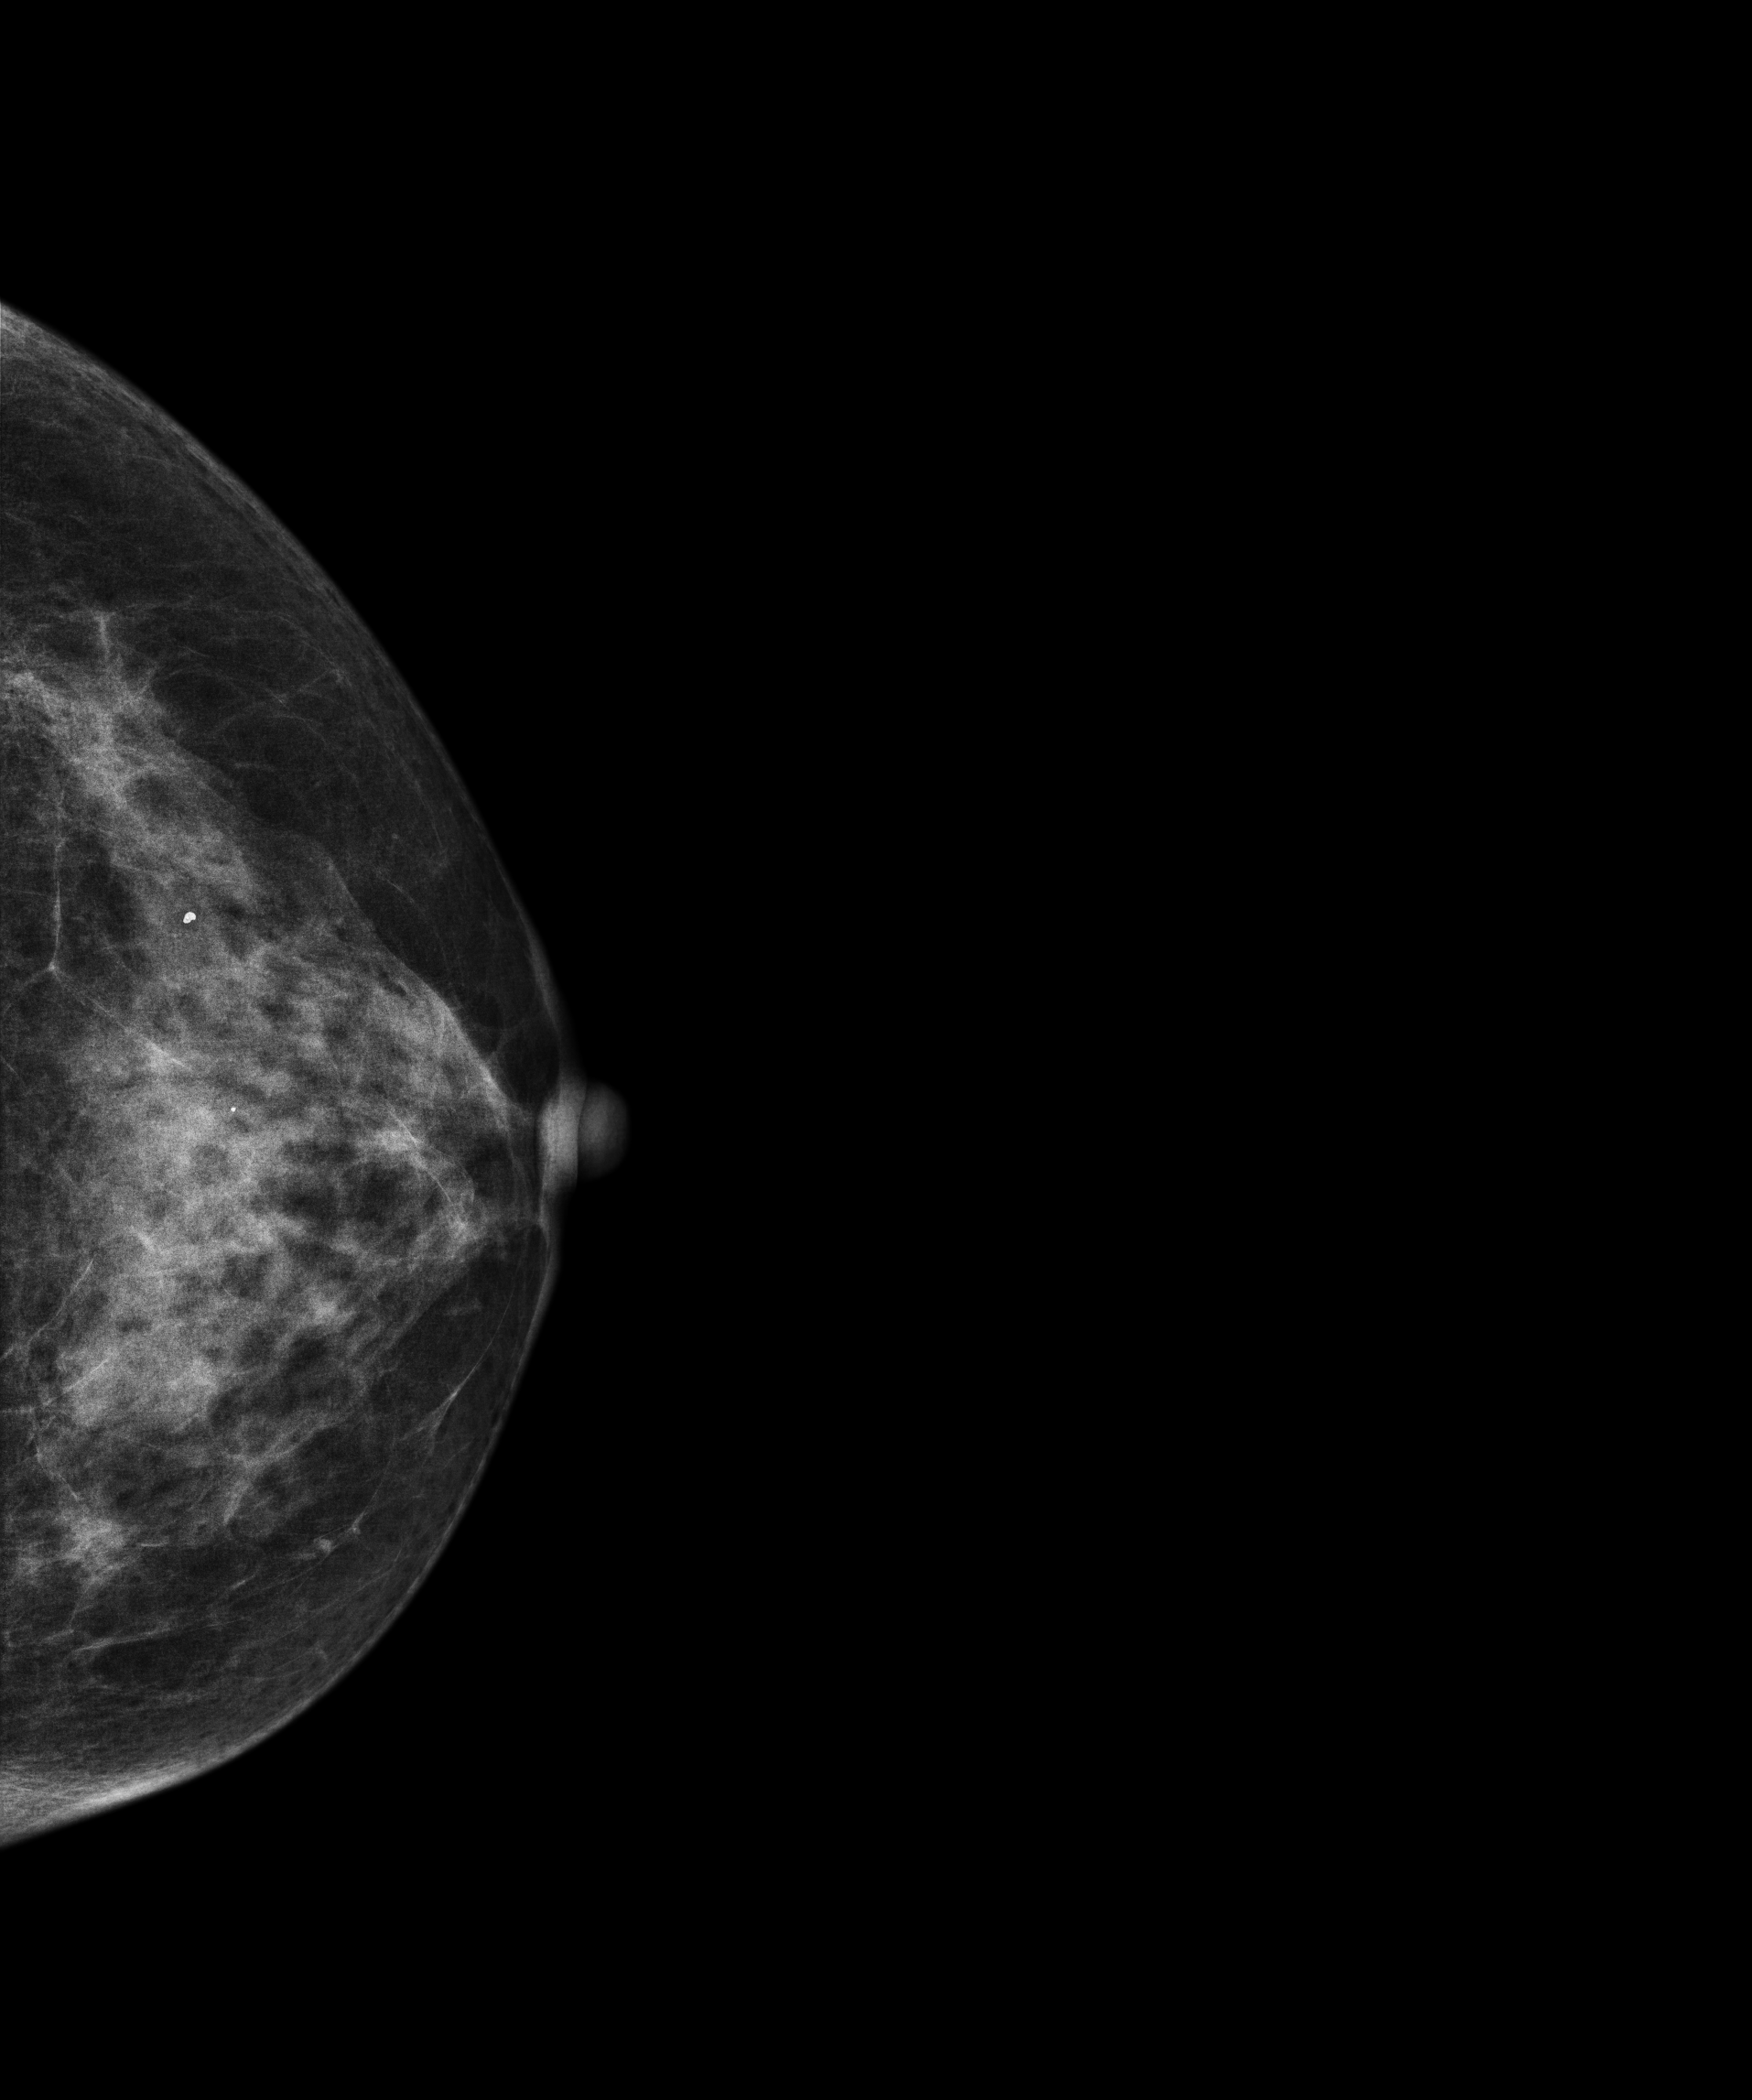
Mammogram — left cranio-caudal. Patient age 53.
Contralateral breast — no documented abnormality on this side.